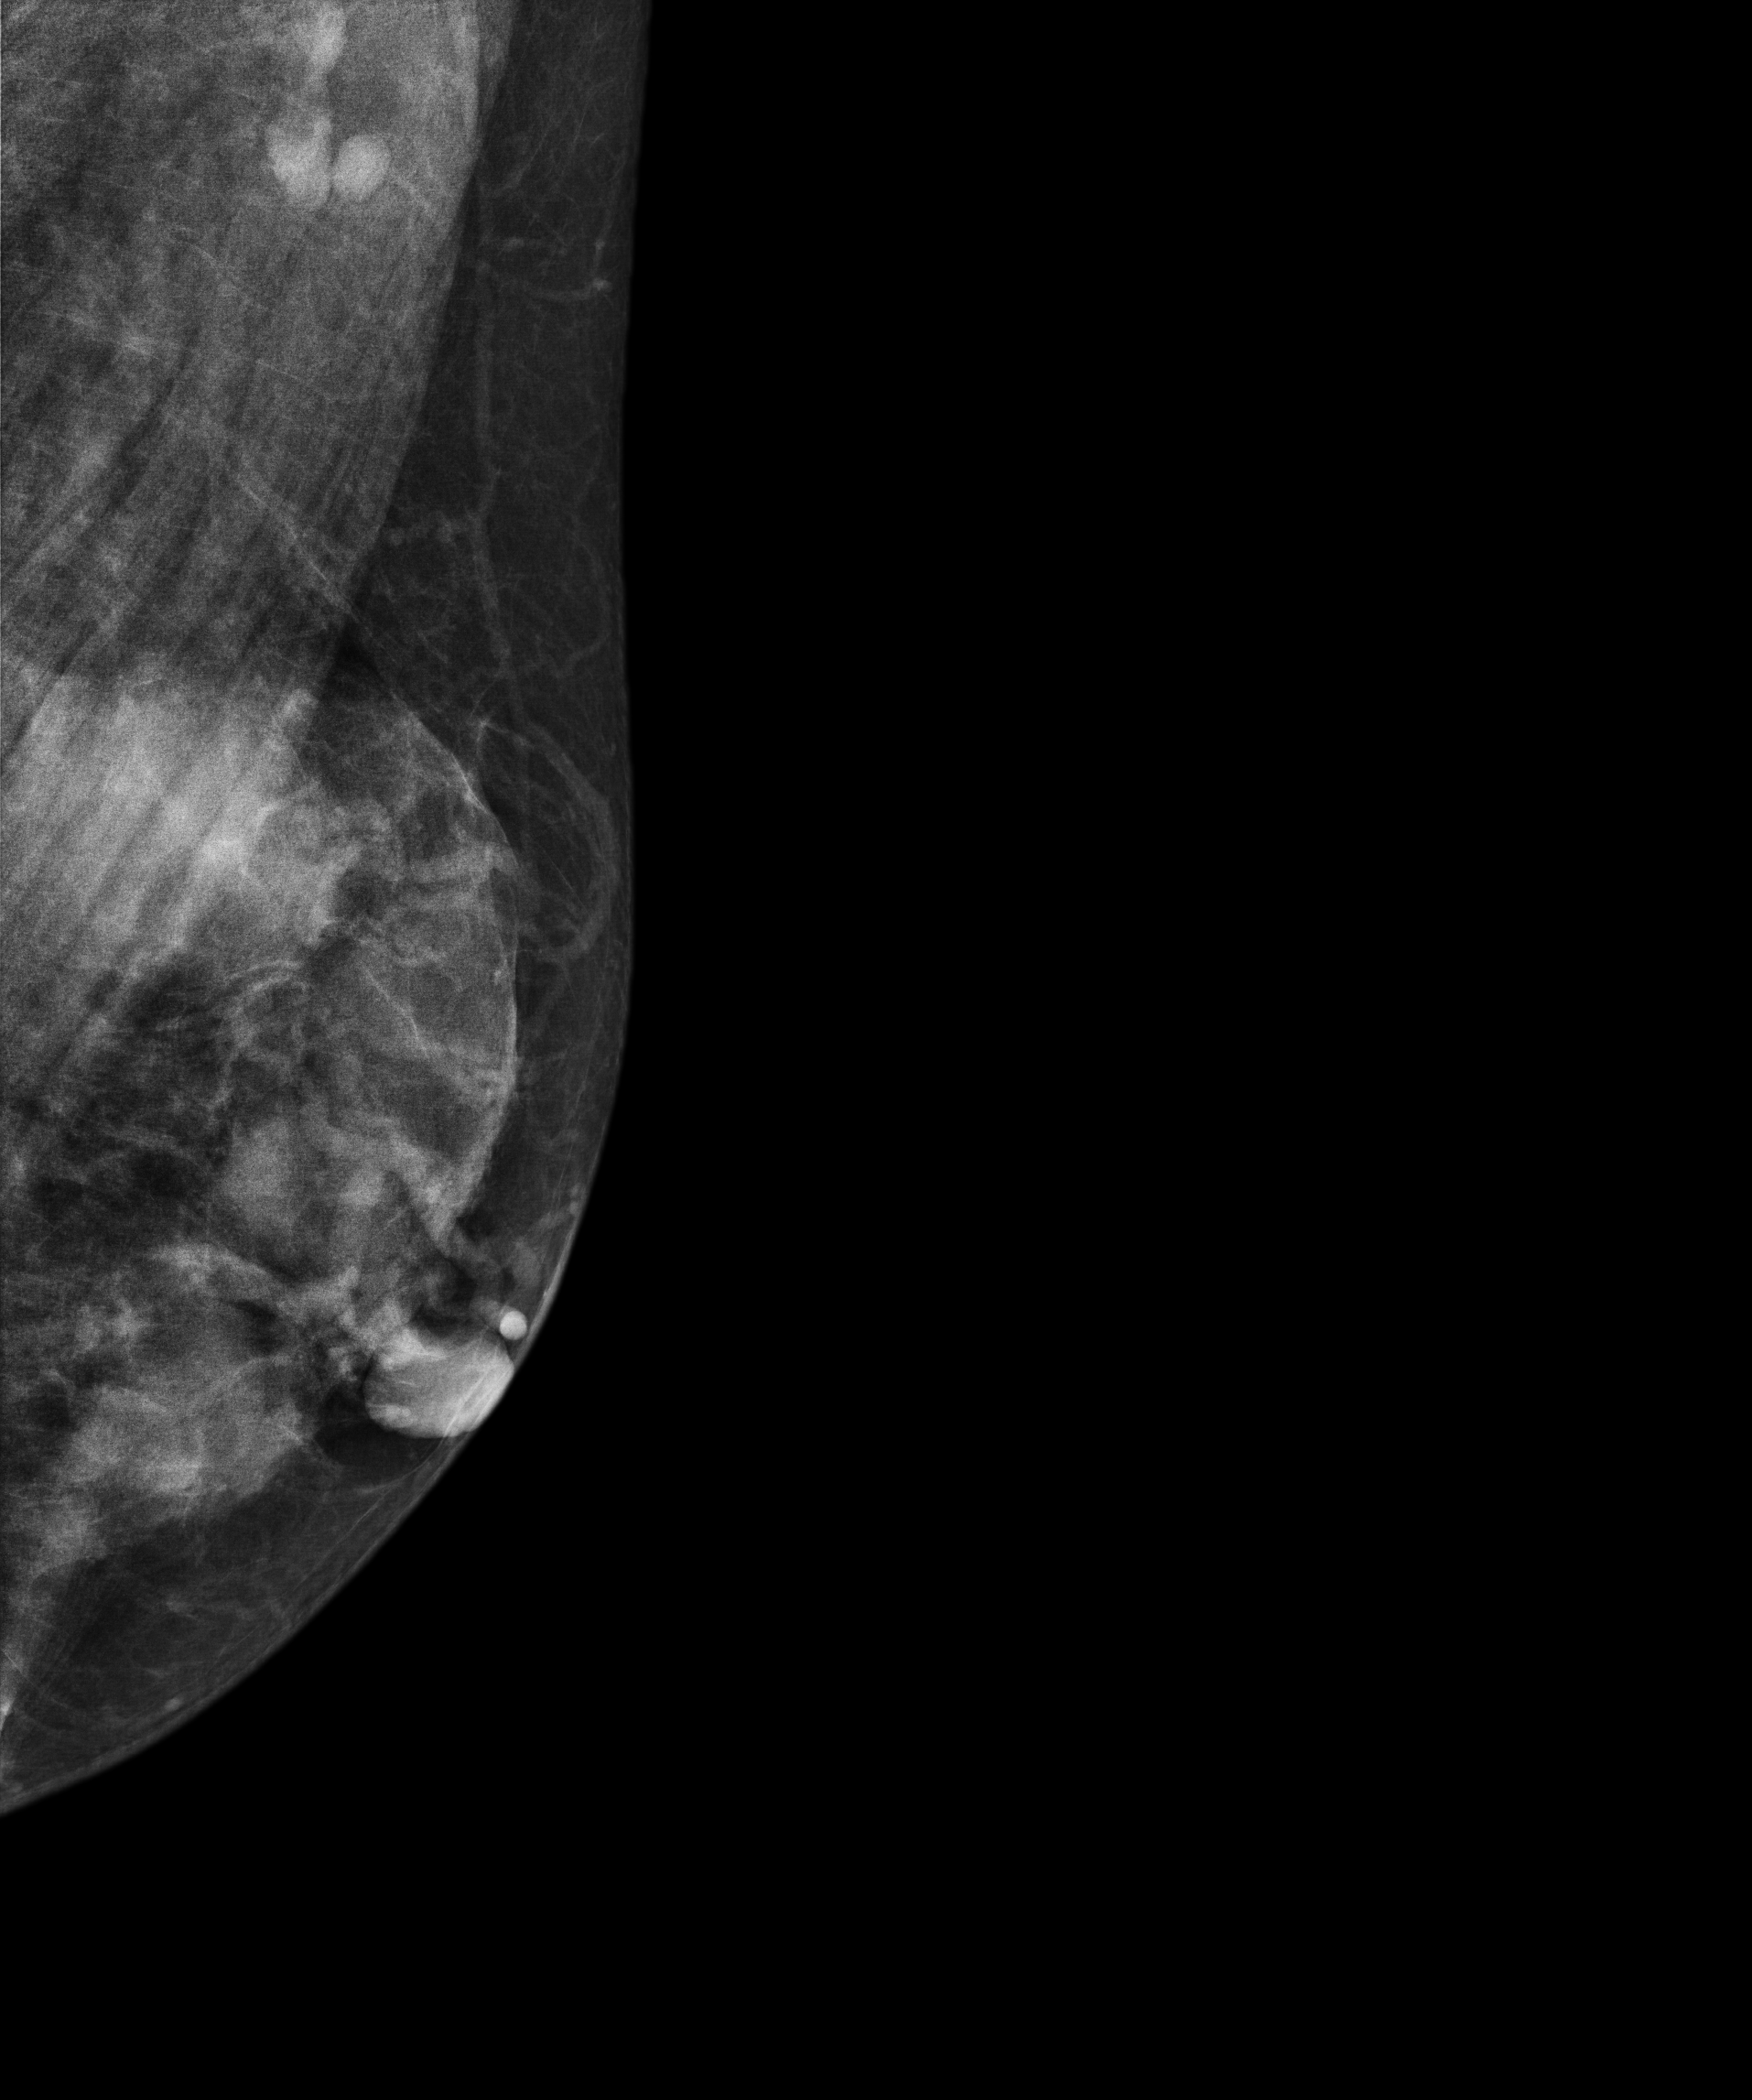
Mammogram — left MLO. Patient age 46.
This breast has a mass, pathology-confirmed benign.